MLO mammogram of the left breast. 55-year-old patient.
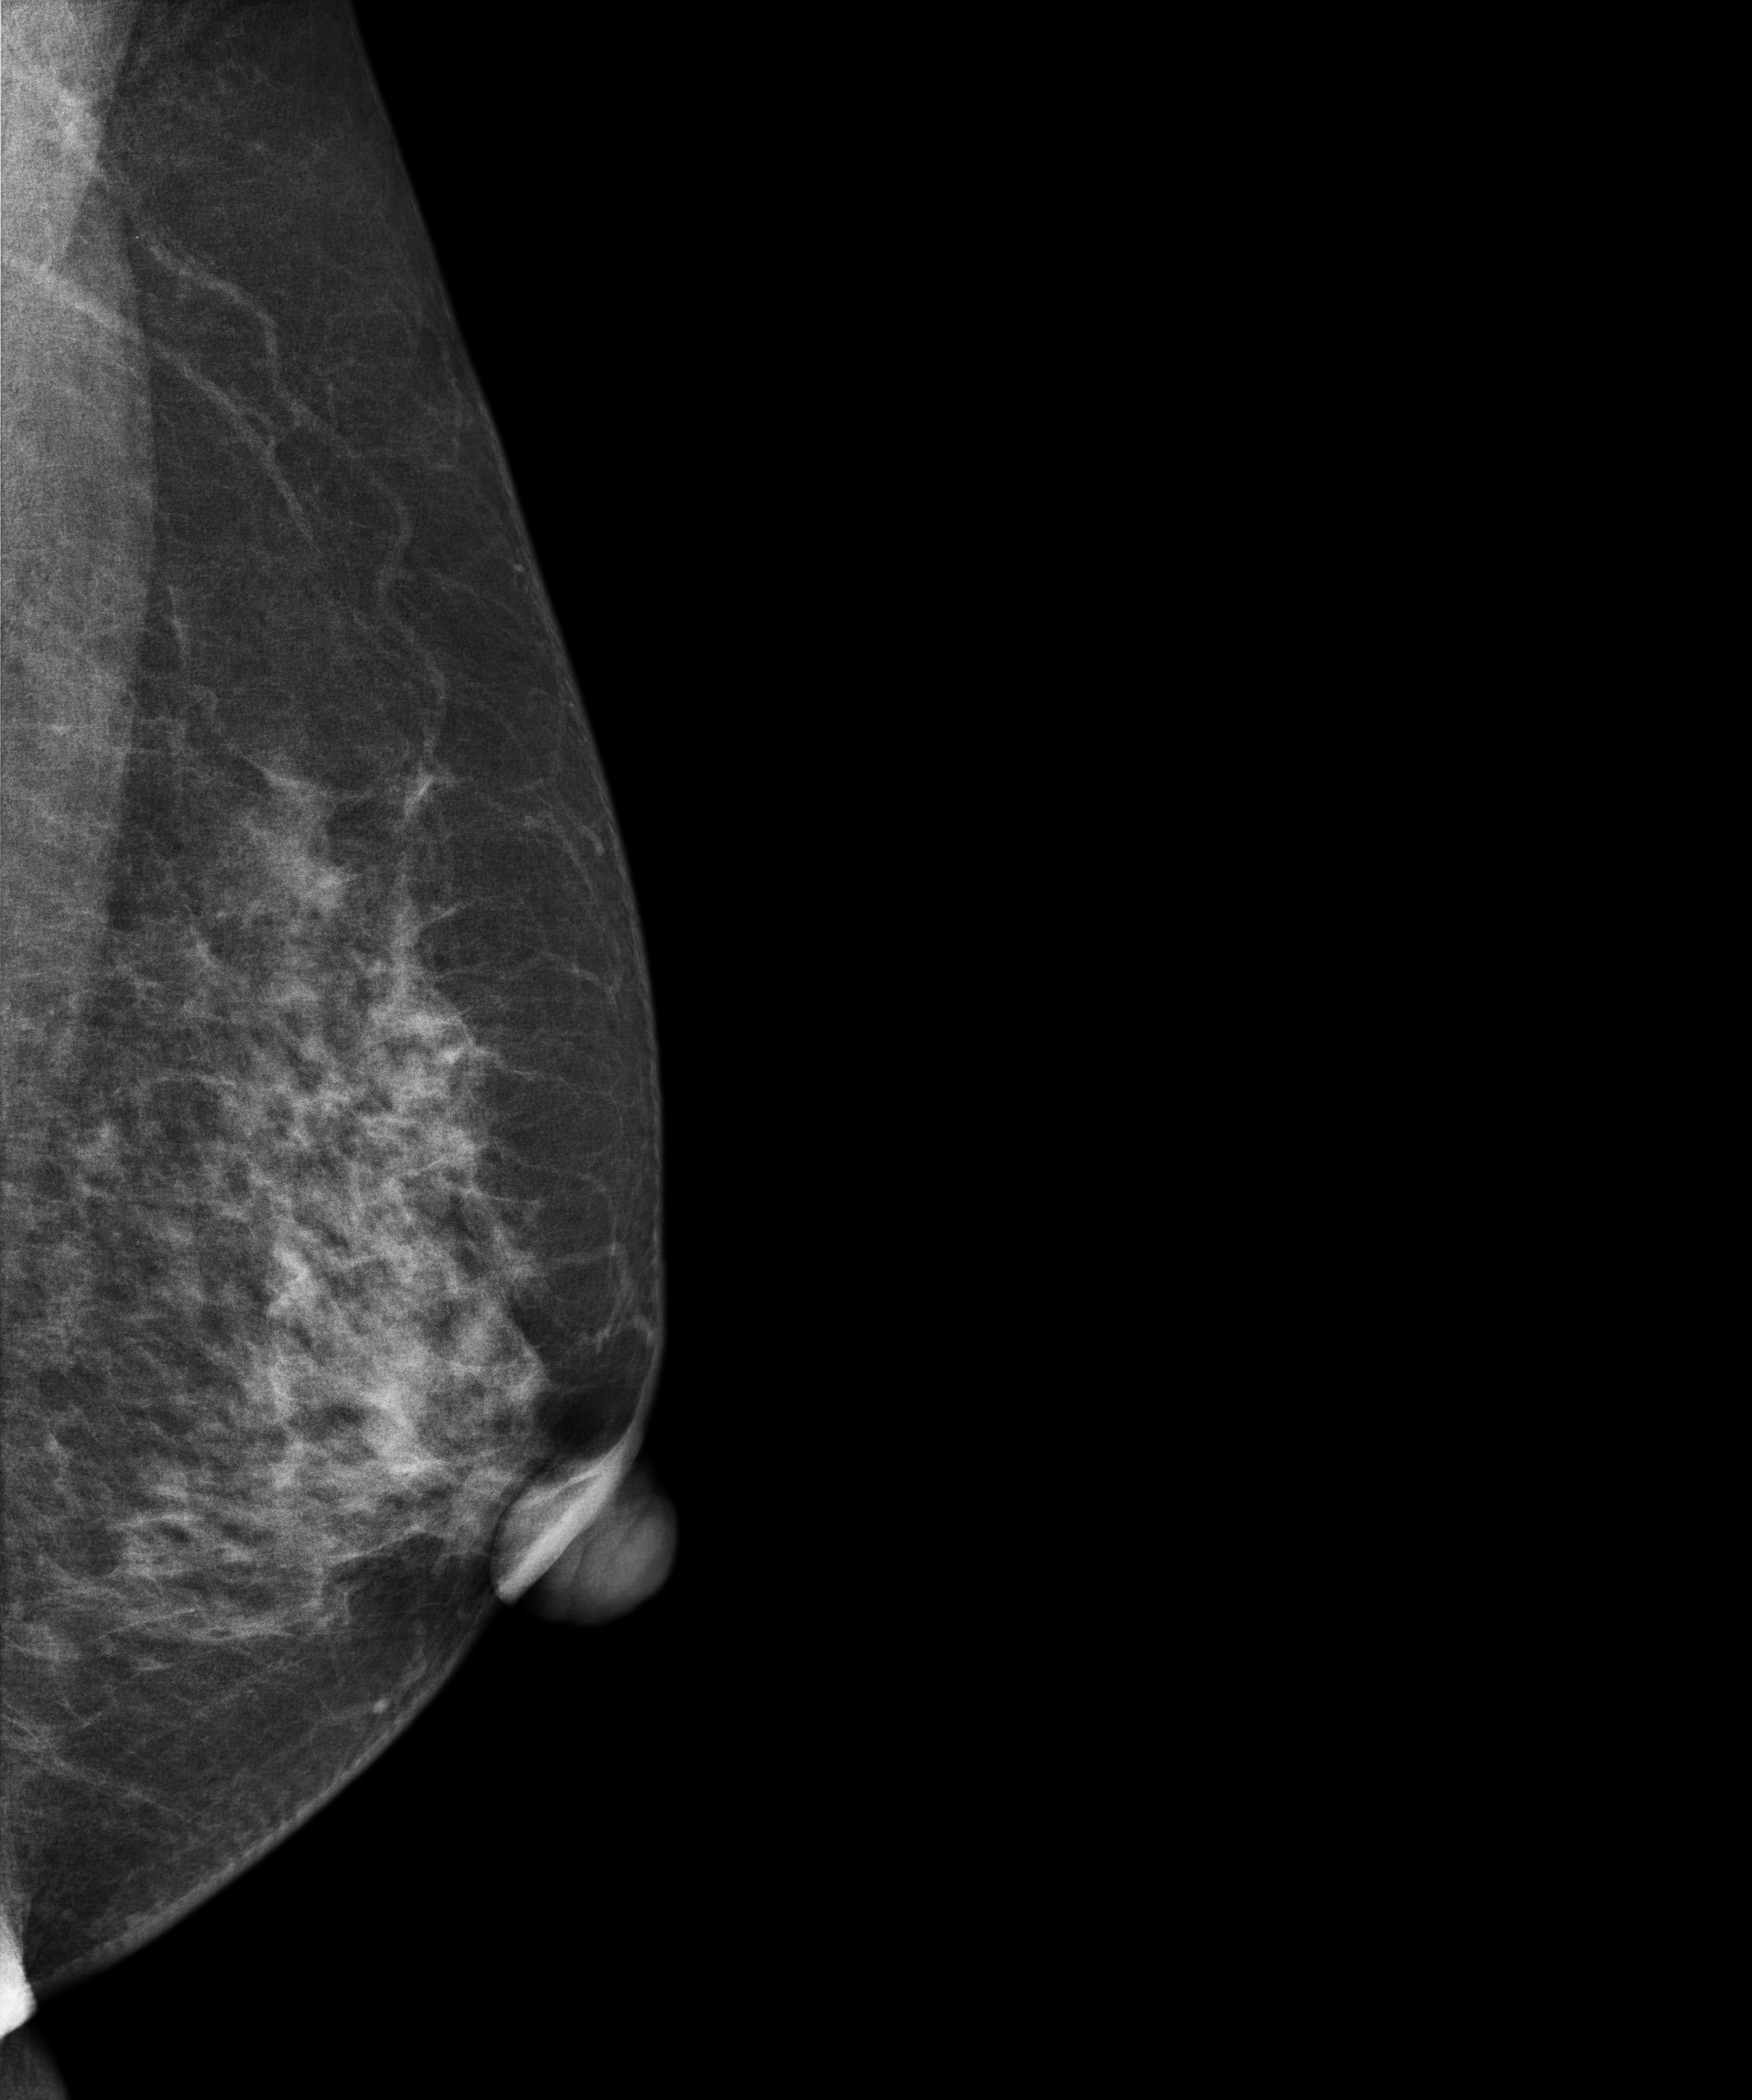
Contralateral breast — no documented abnormality on this side.